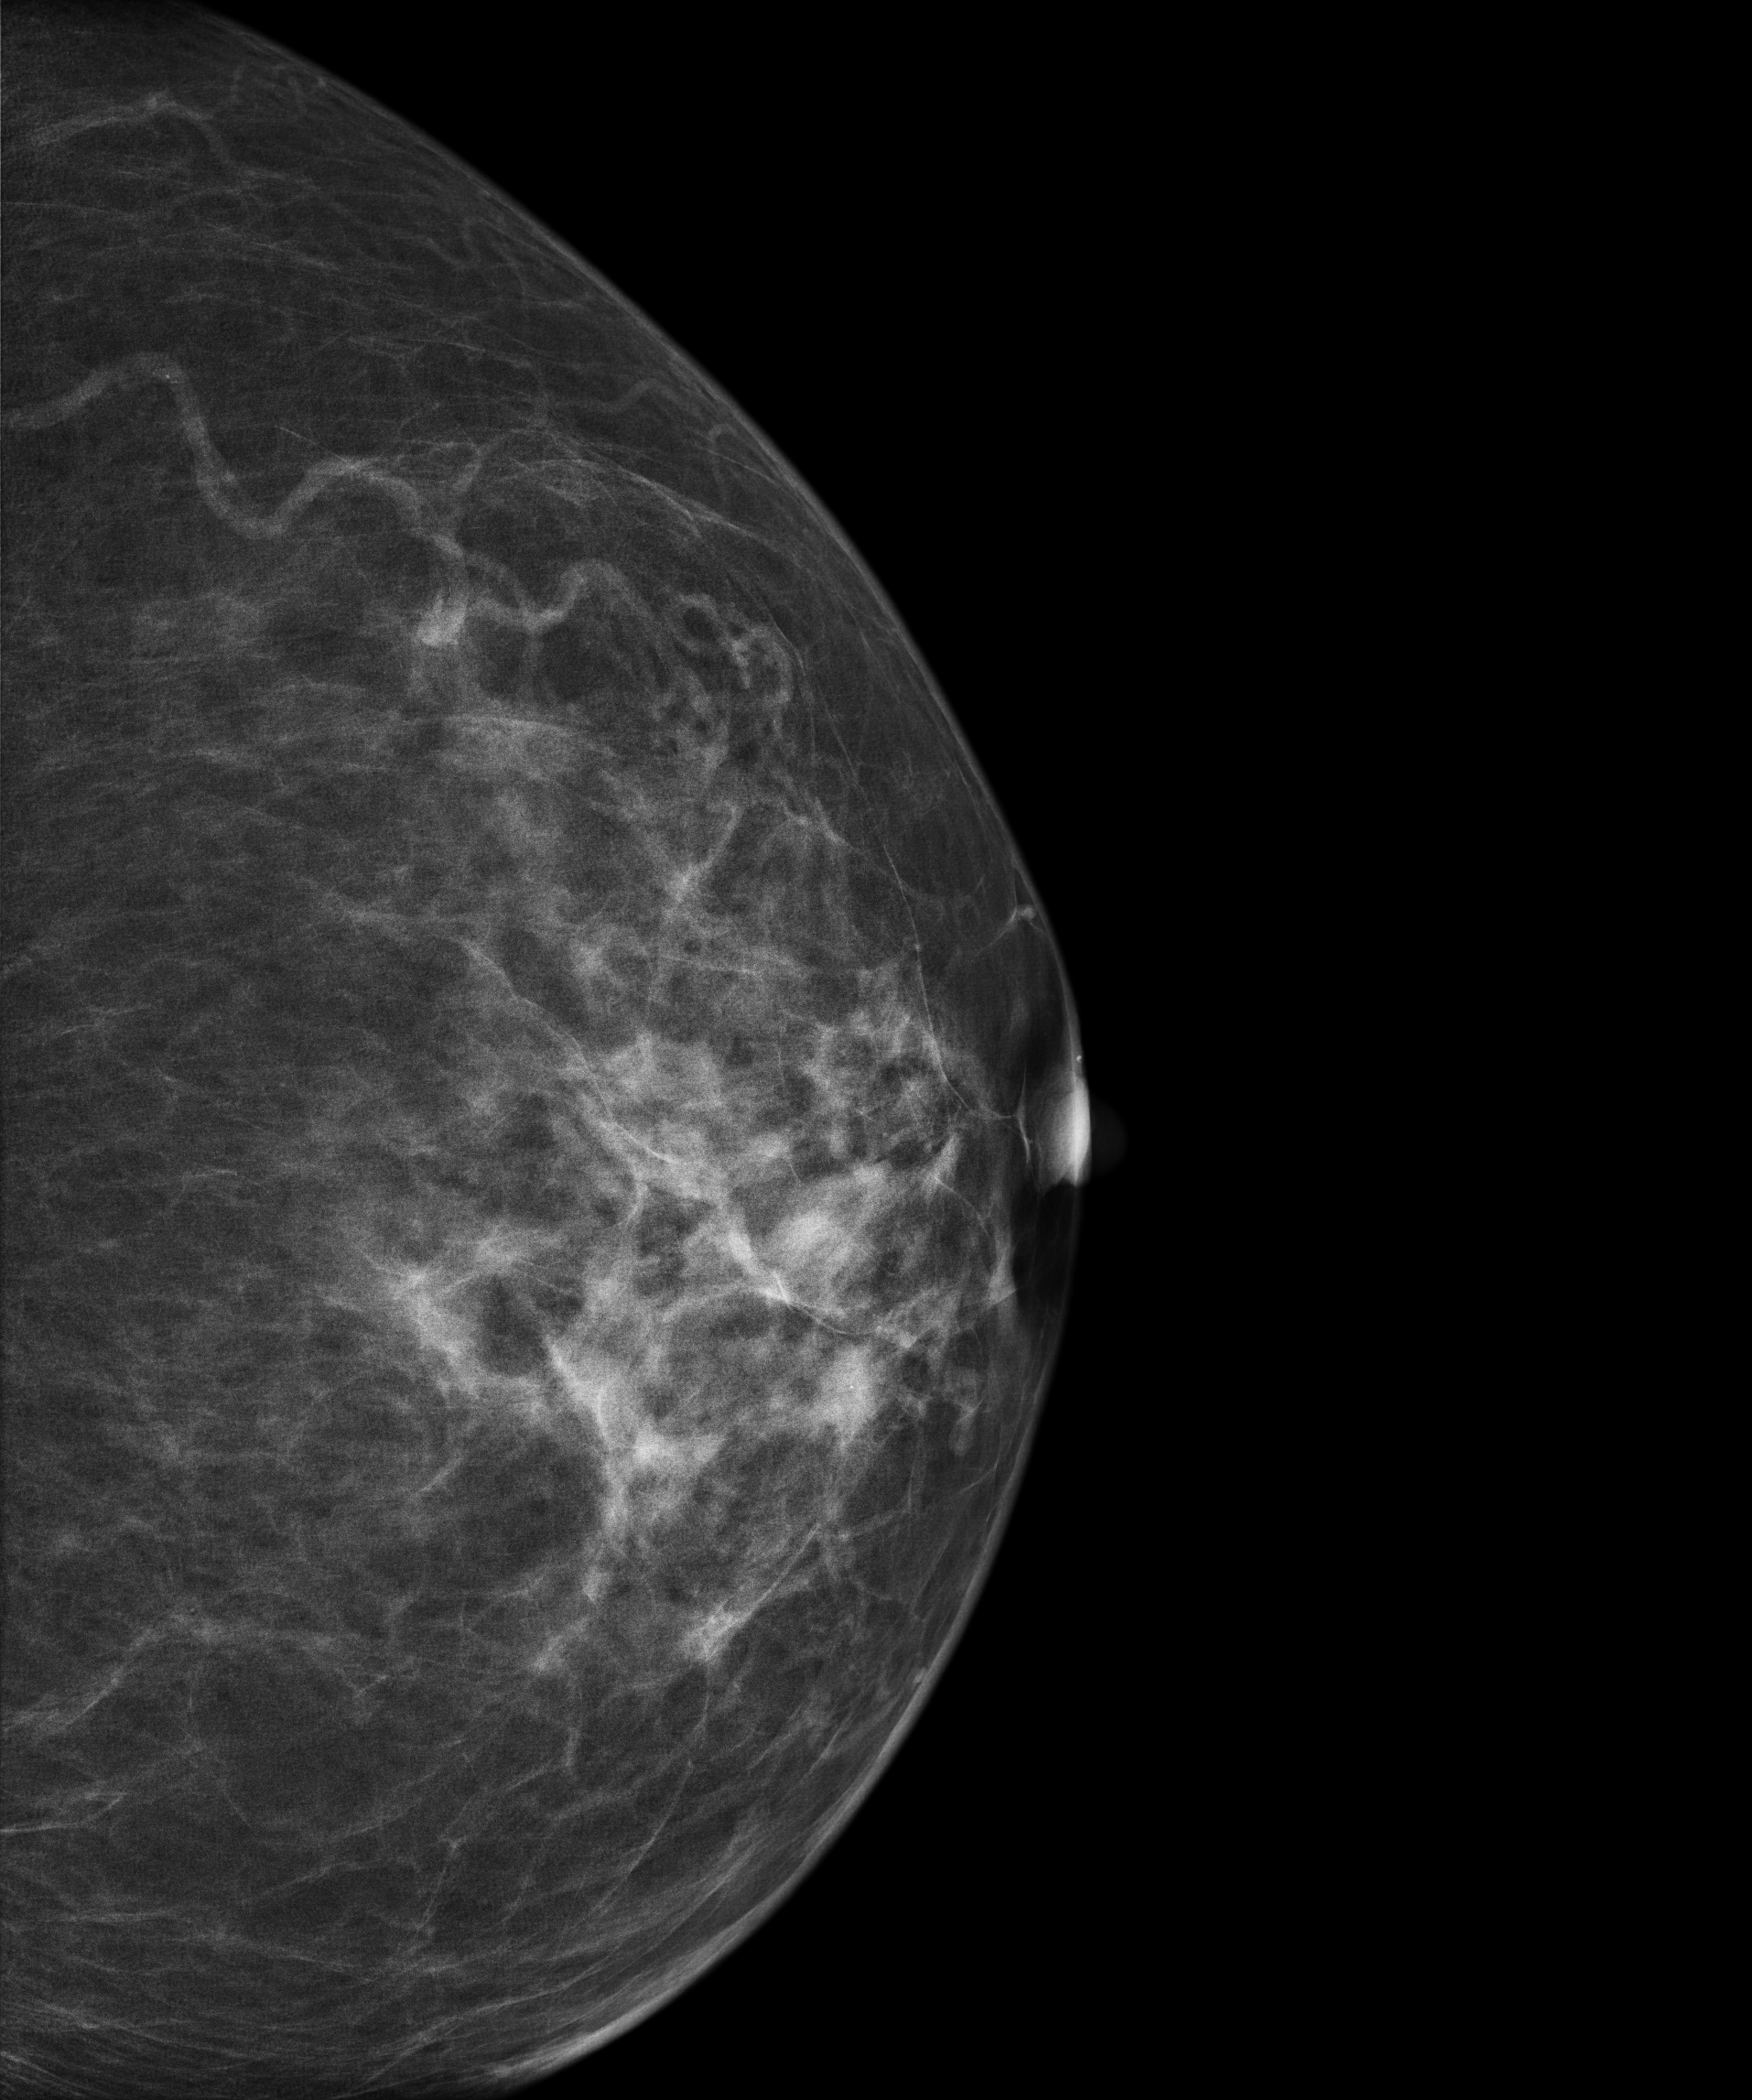
CC mammogram of the left breast. Patient age 72.
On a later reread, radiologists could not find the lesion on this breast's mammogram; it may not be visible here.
This breast has a mass, histologically confirmed malignant. Molecular subtype: luminal B.